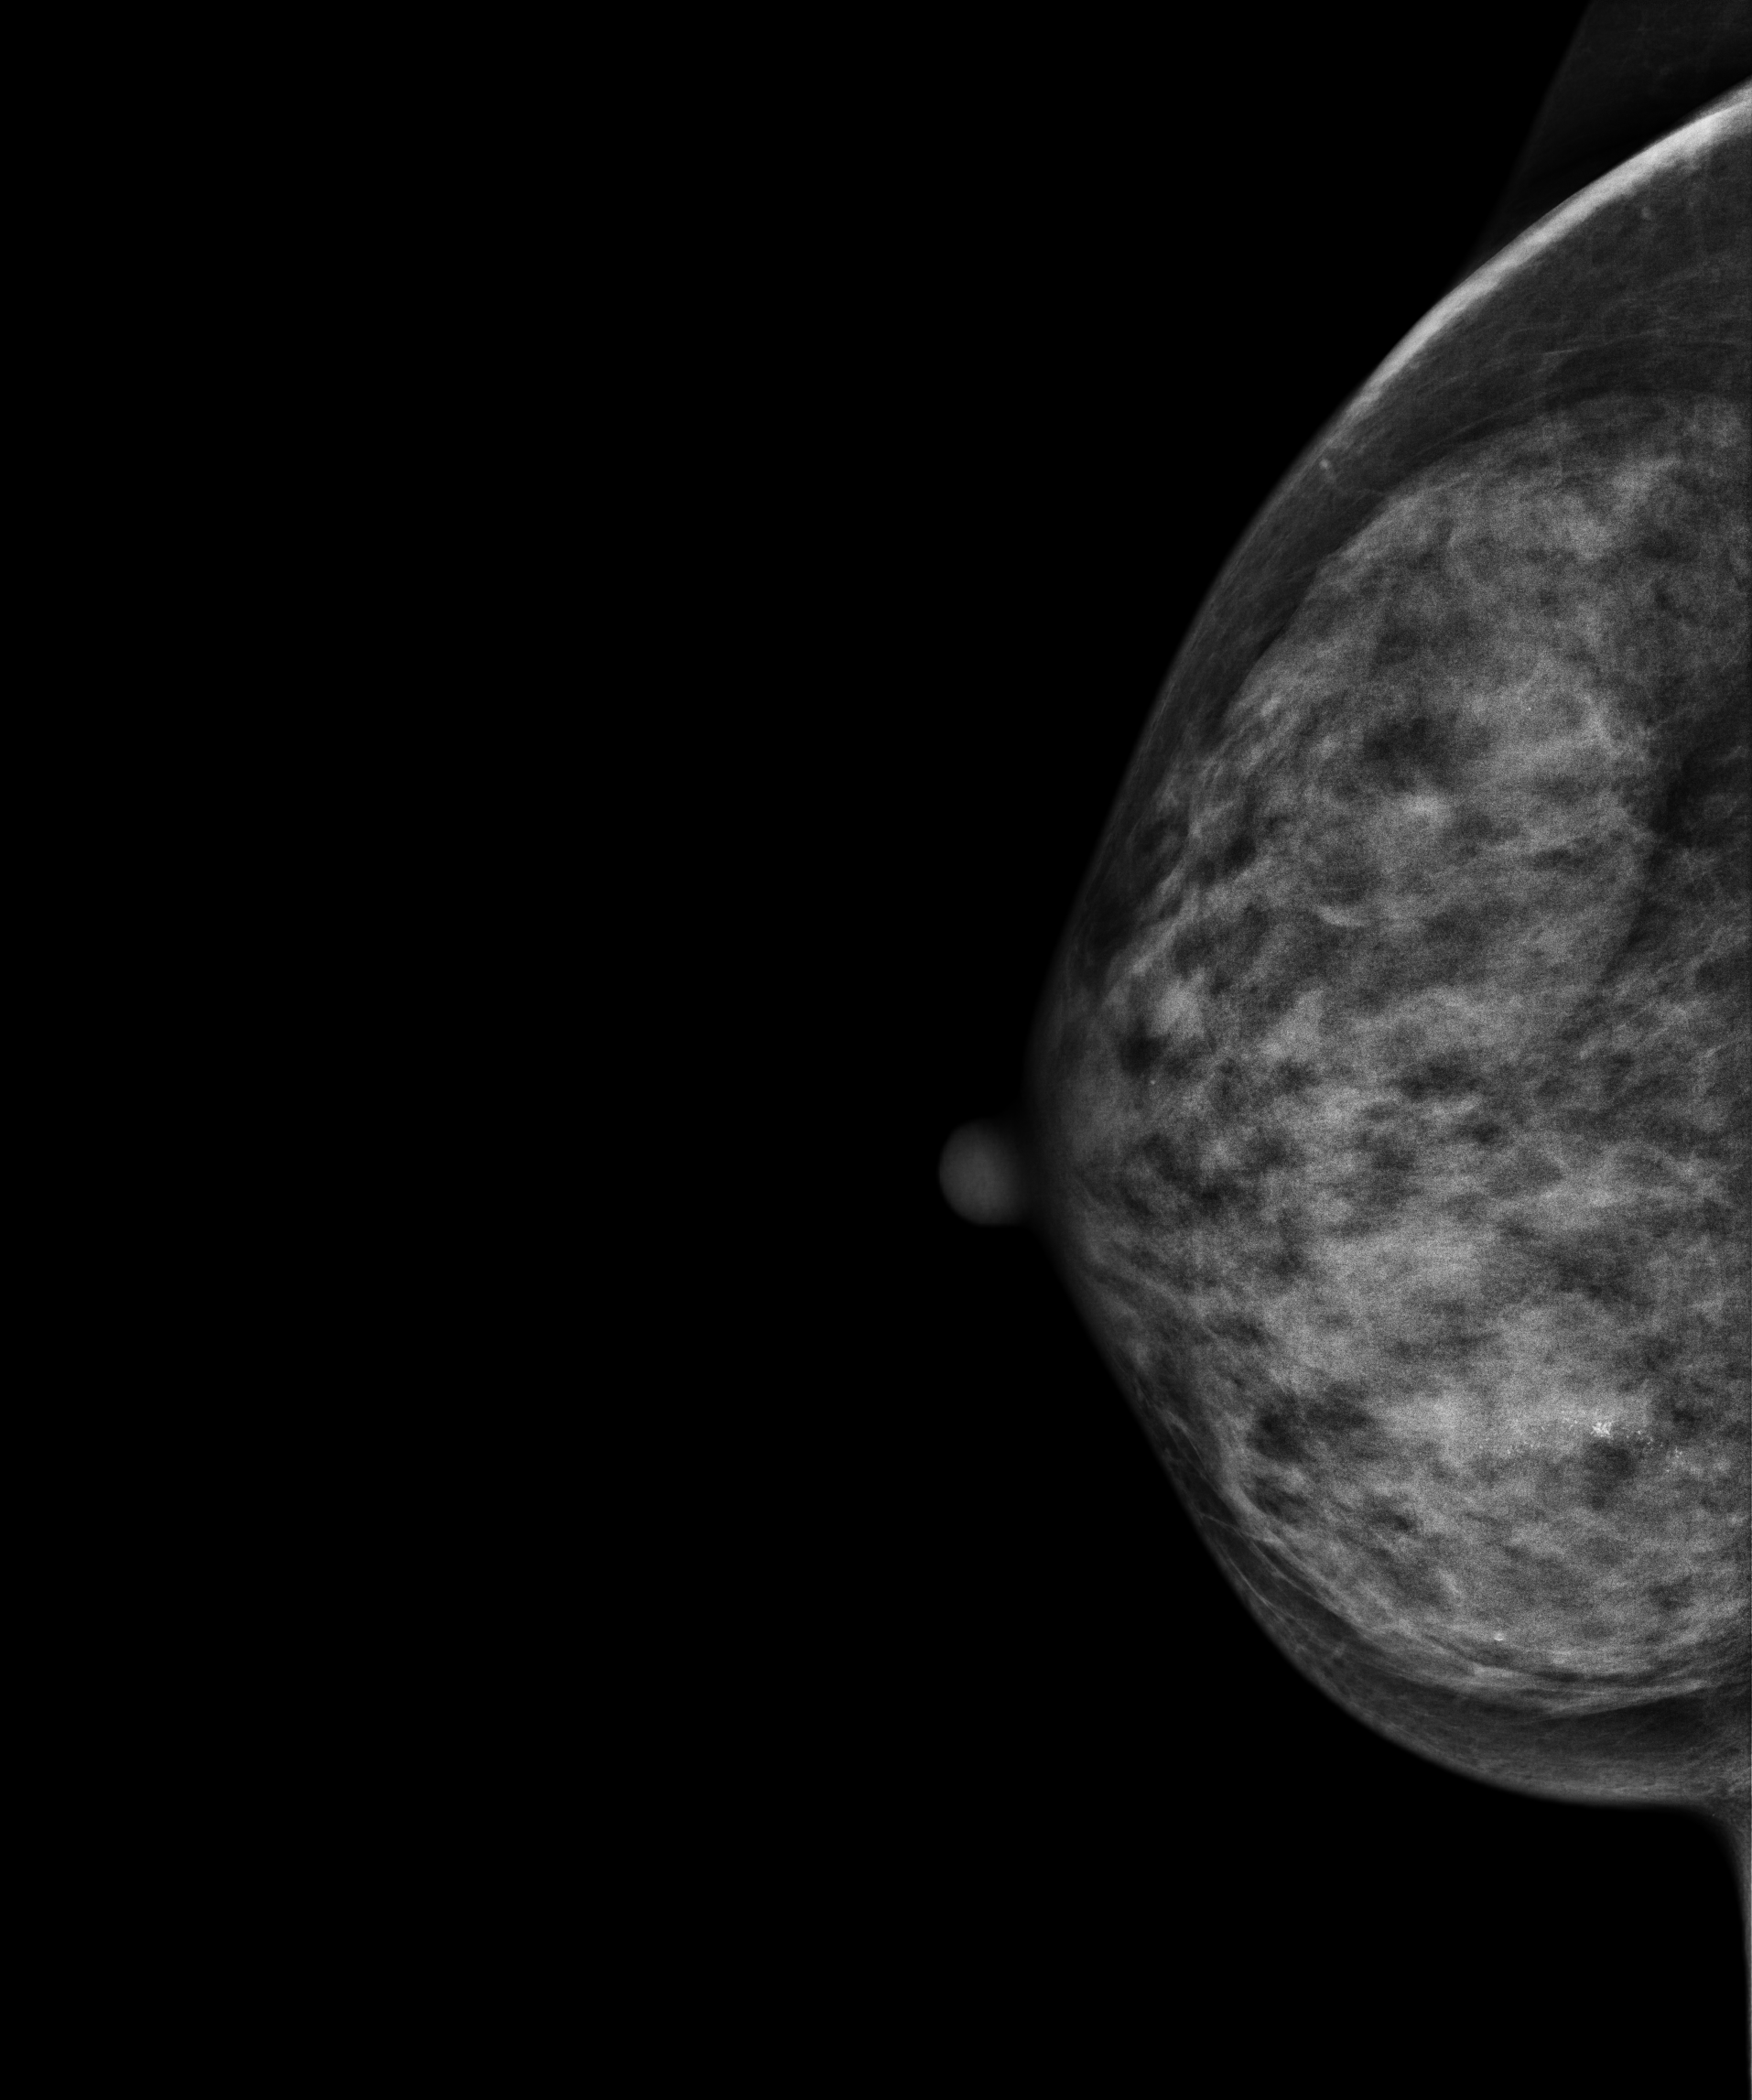
Mammogram — right cranio-caudal. 50-year-old patient.
This breast has calcifications, biopsy-confirmed malignant.